Mammogram, right breast, MLO view. 43 y/o patient.
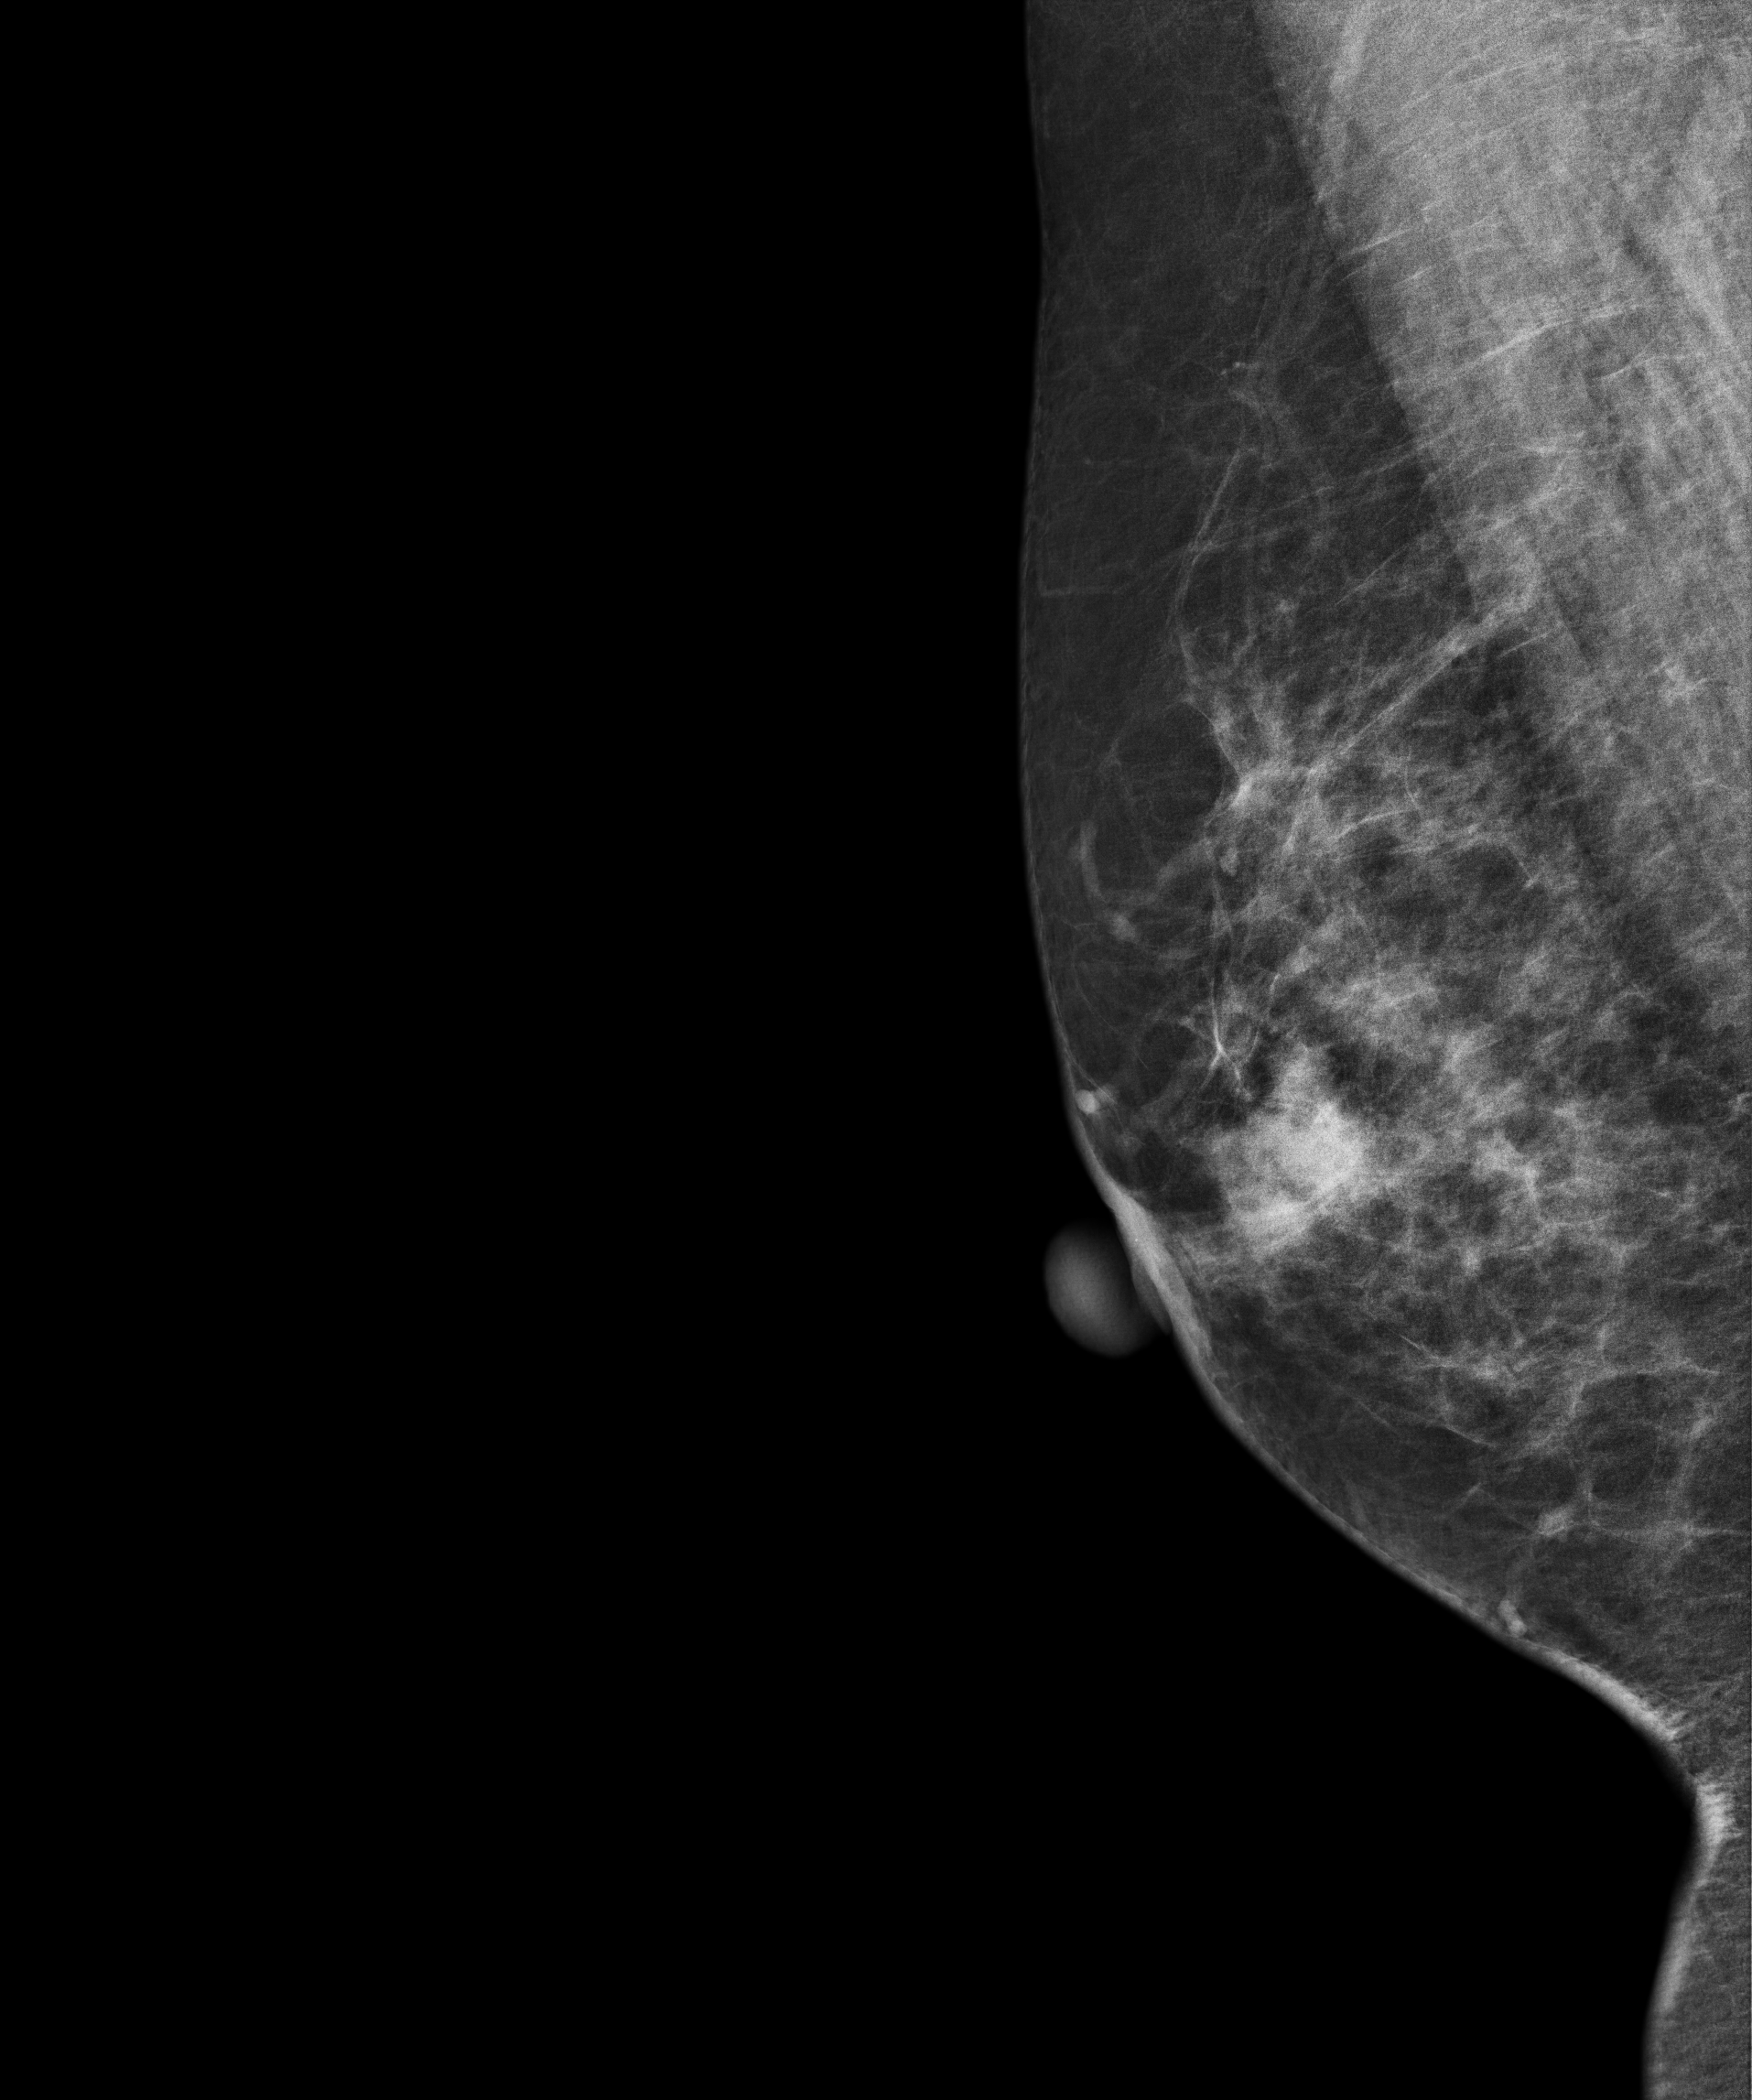
This breast has a mass, histologically confirmed malignant.